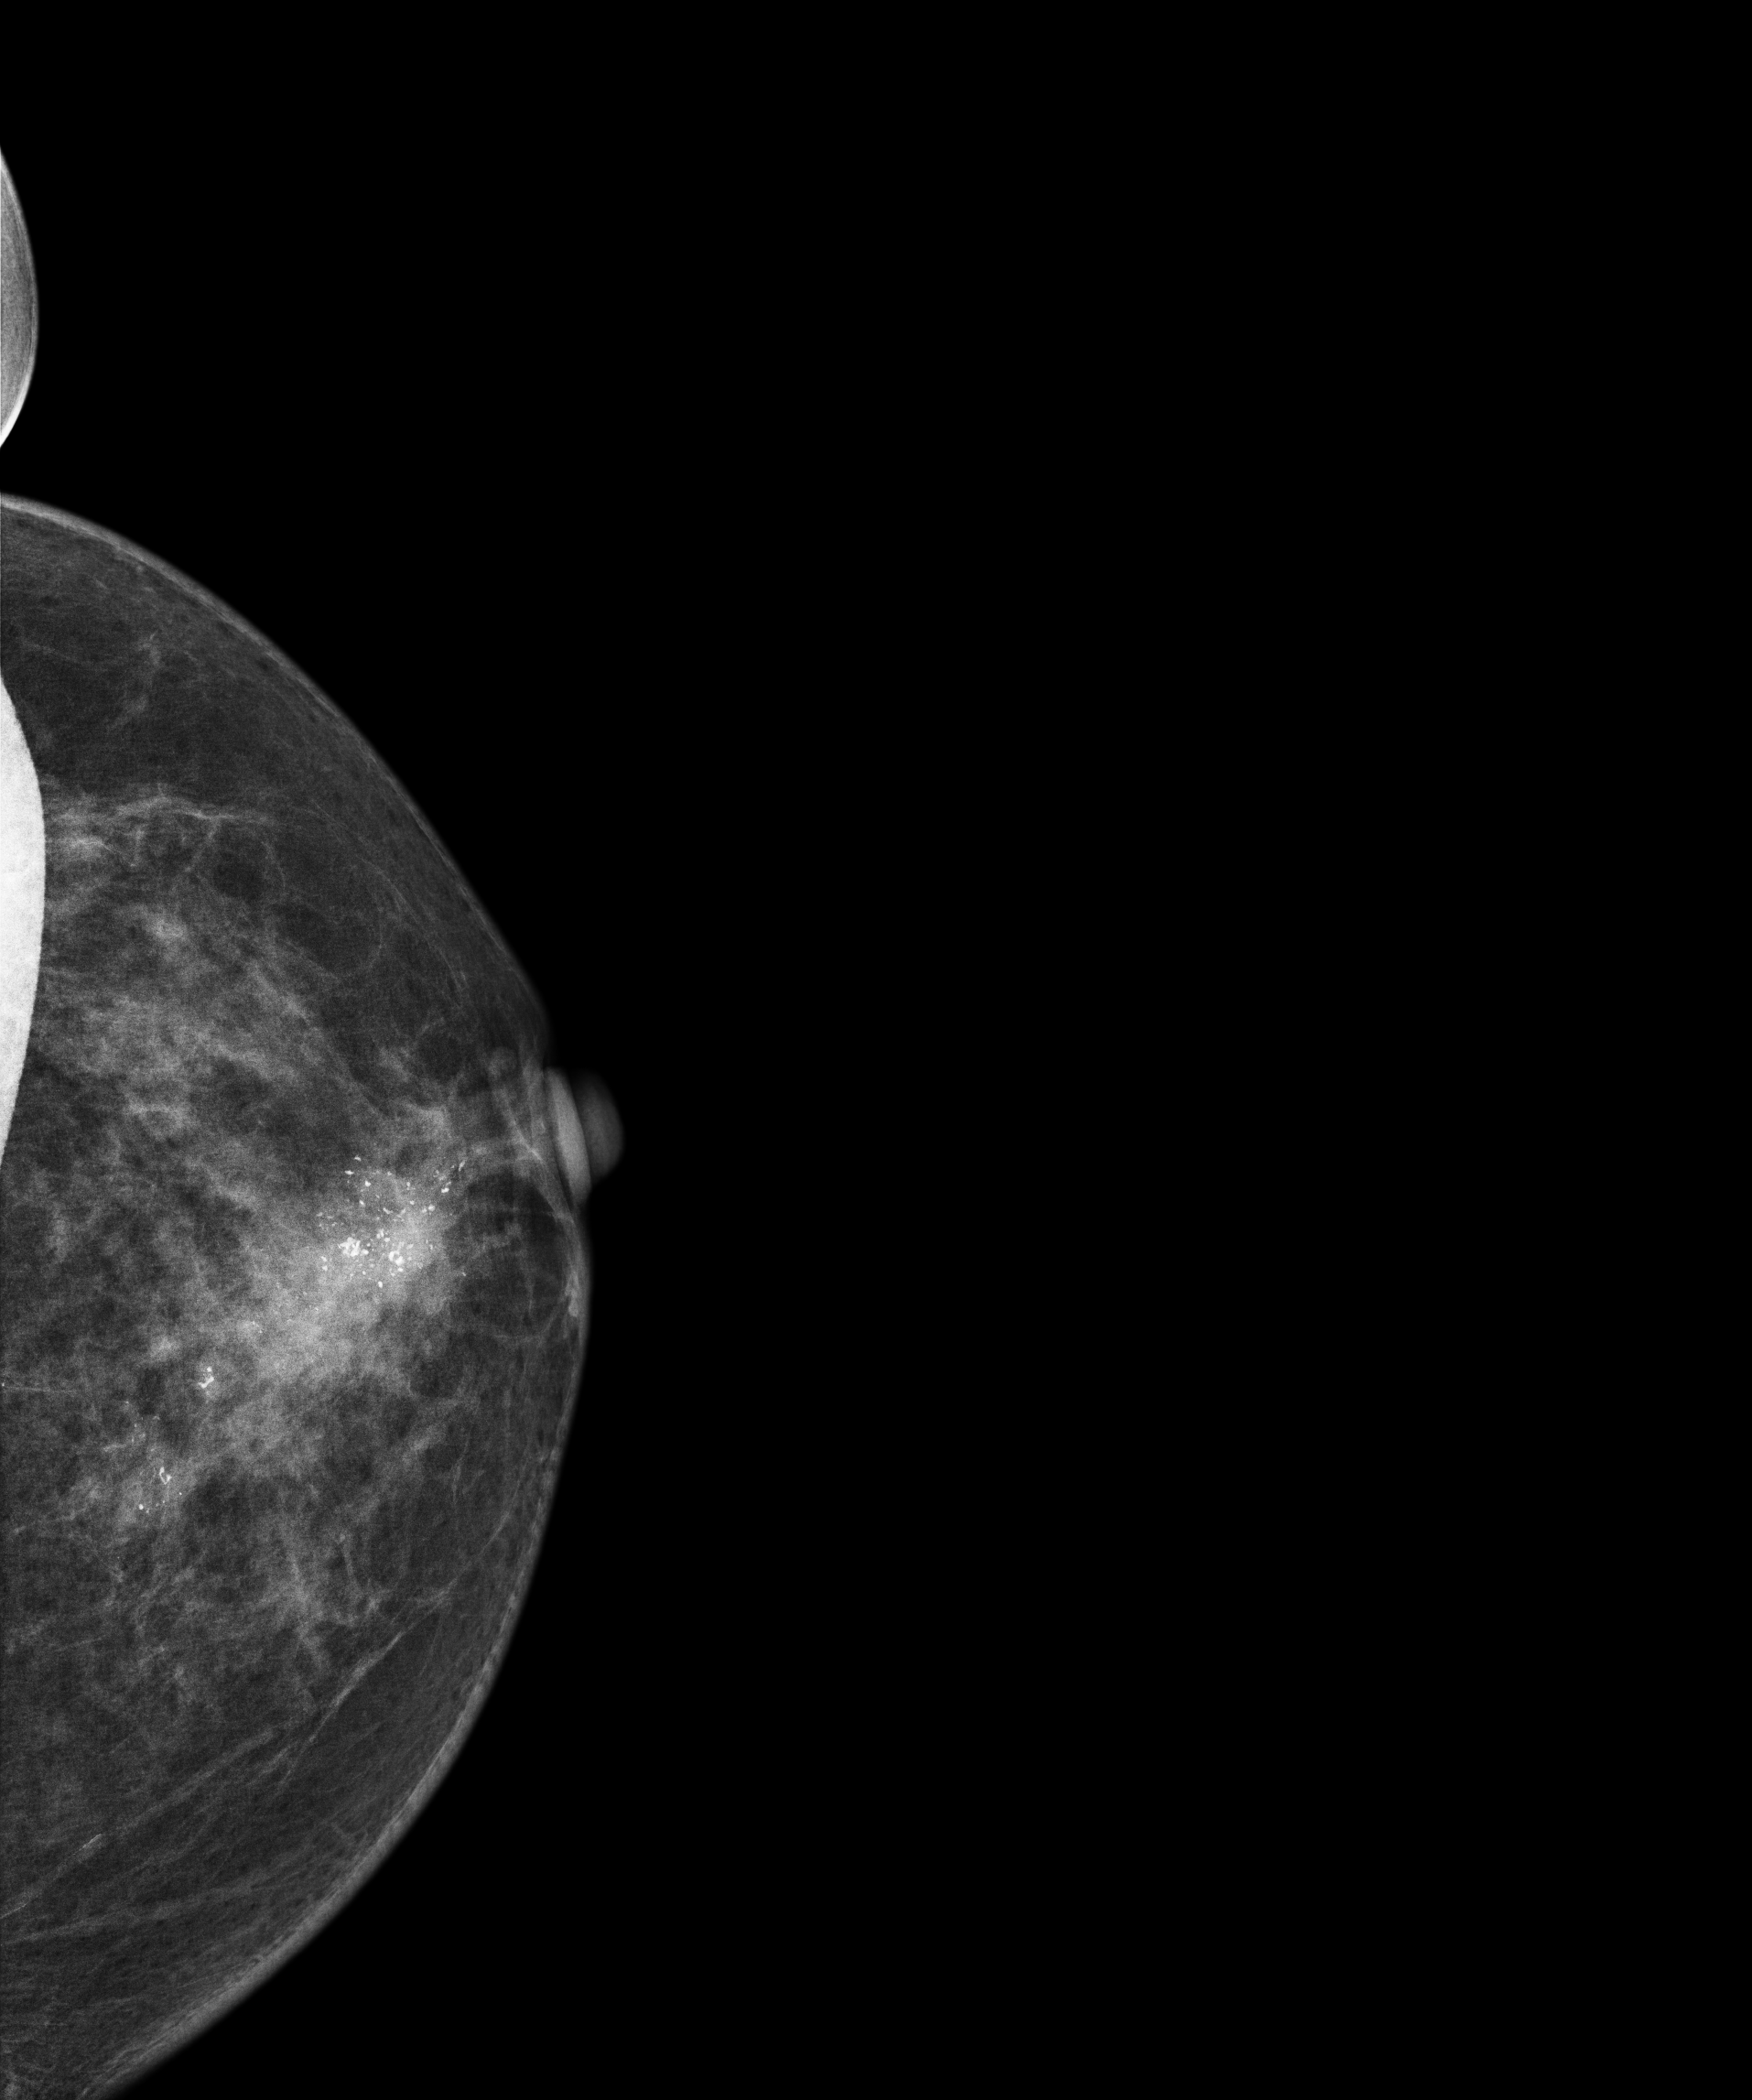
Mammogram — left cranio-caudal. 68-year-old patient.
This breast has a mass and calcifications, biopsy-proven malignant.